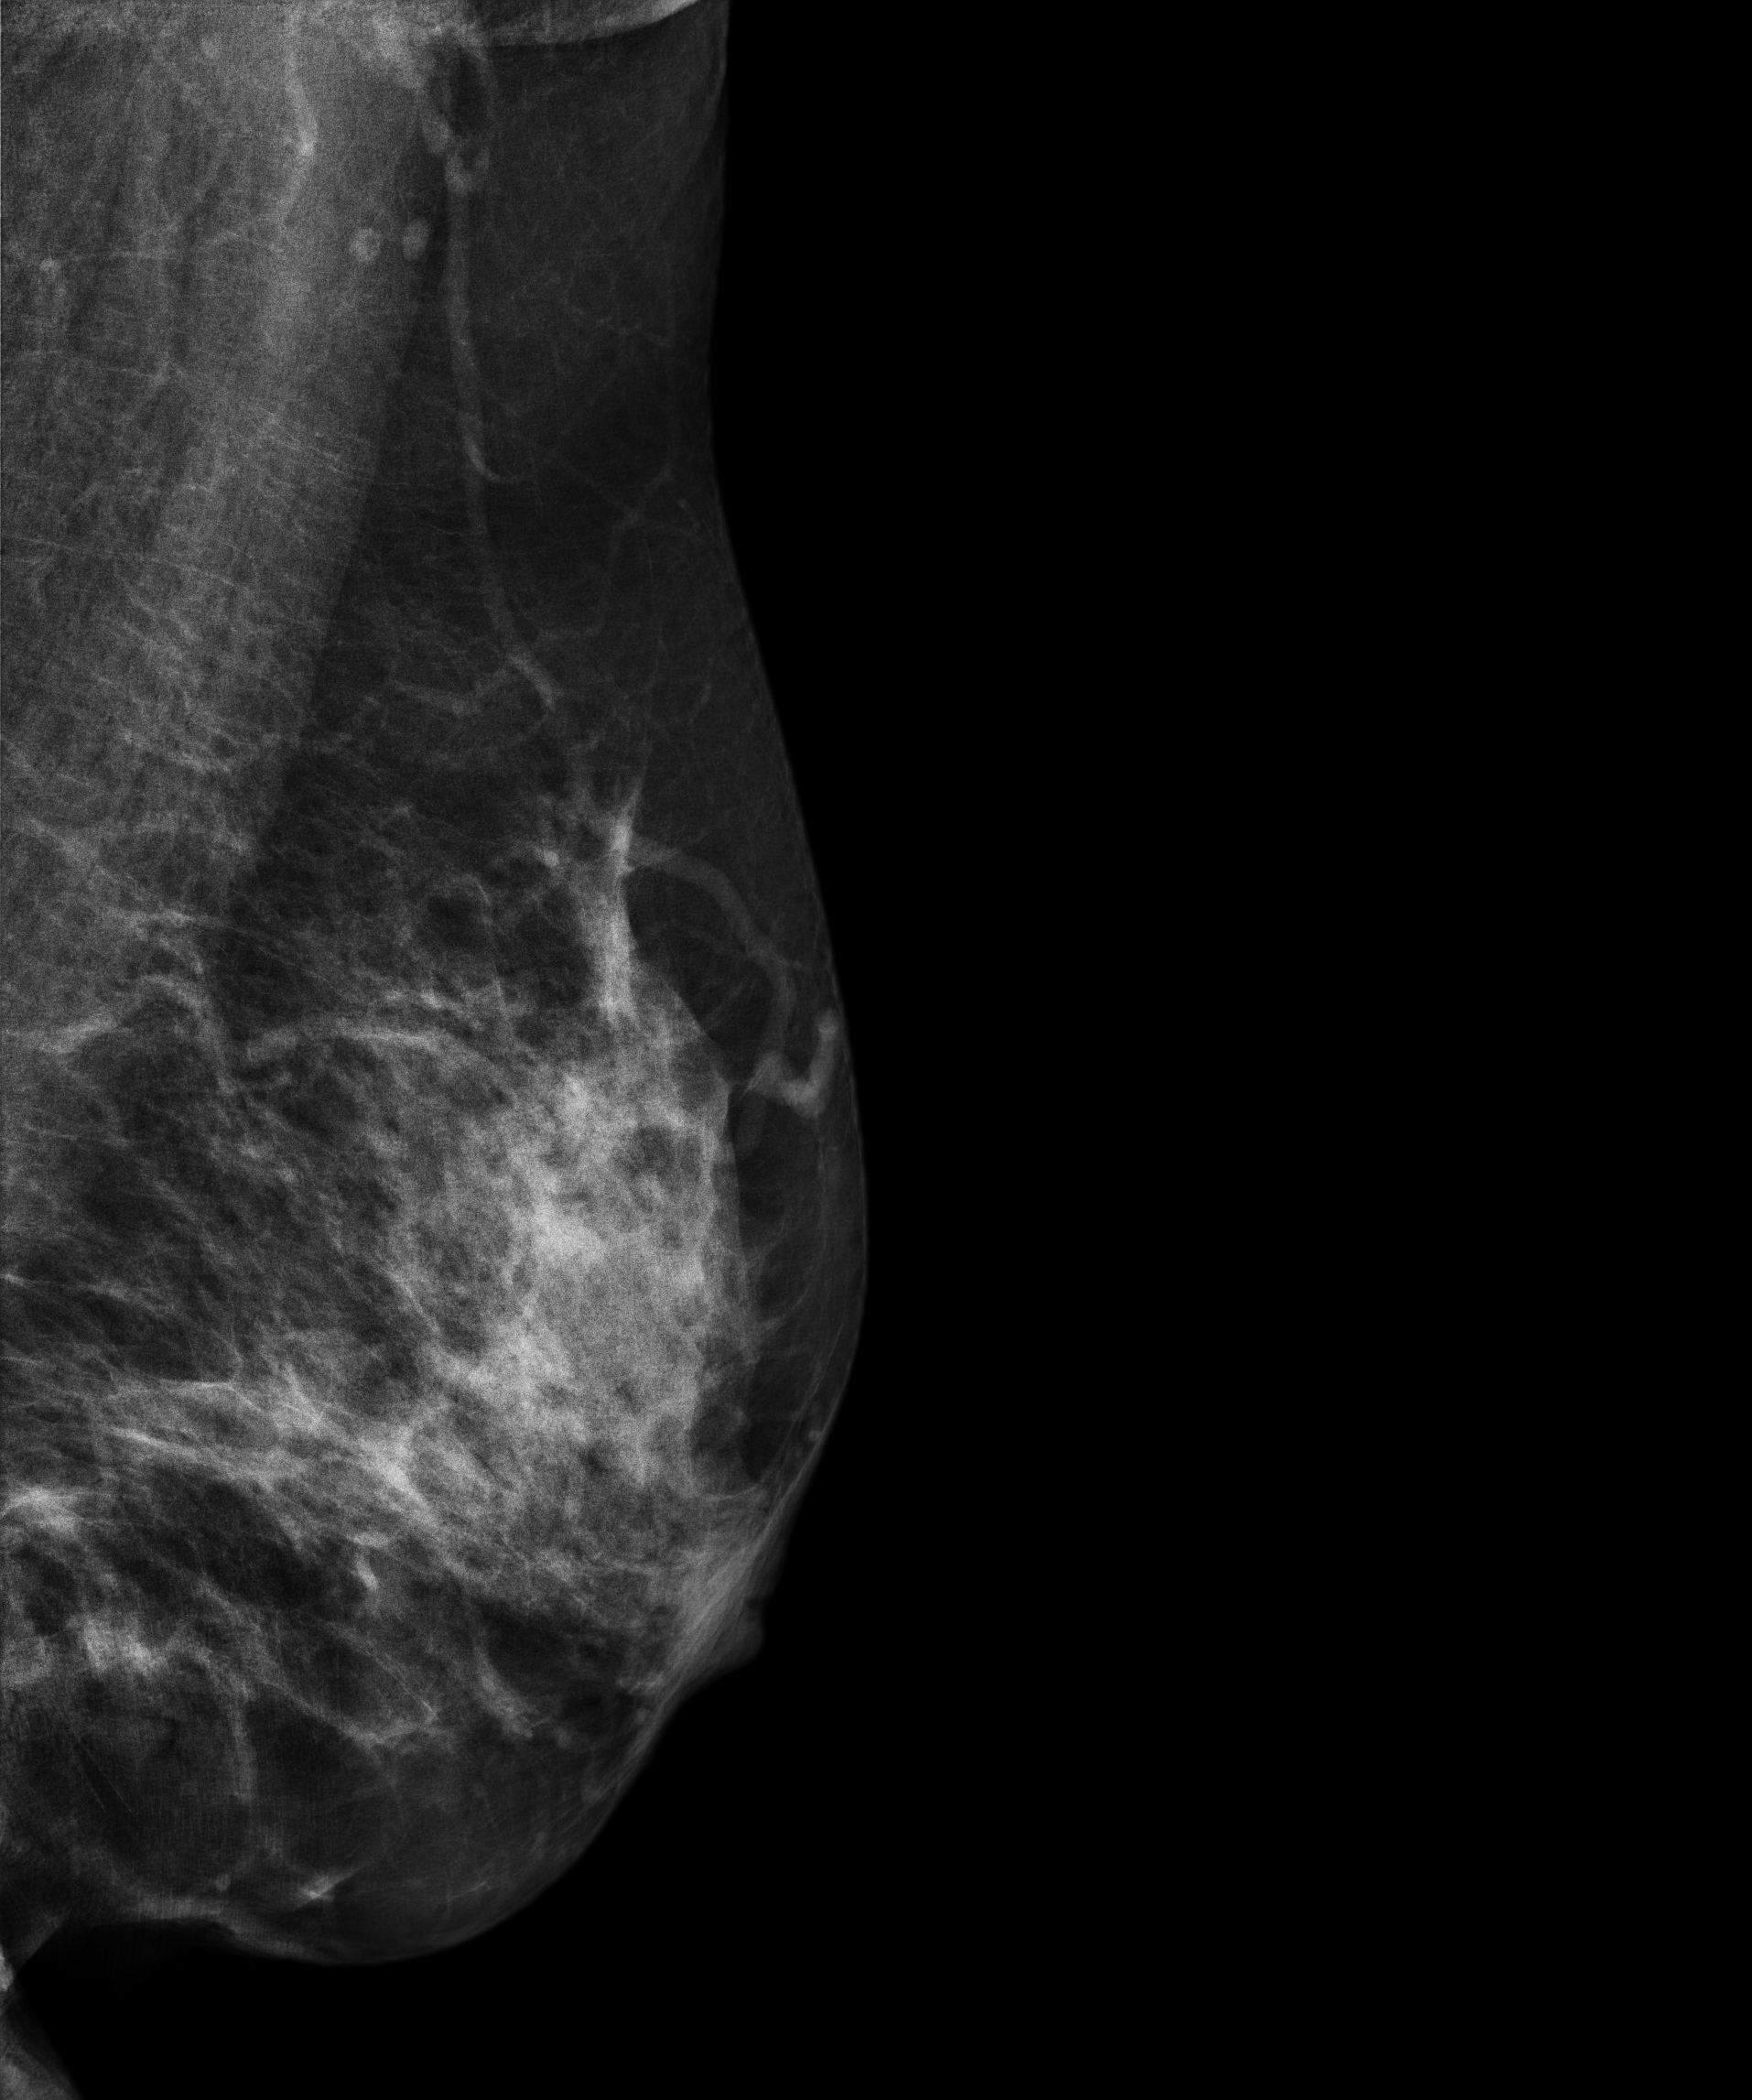
Digital mammography. Left breast, medio-lateral oblique projection. Patient age 67.
This breast has a mass, histologically confirmed malignant. Molecular subtype: luminal A.